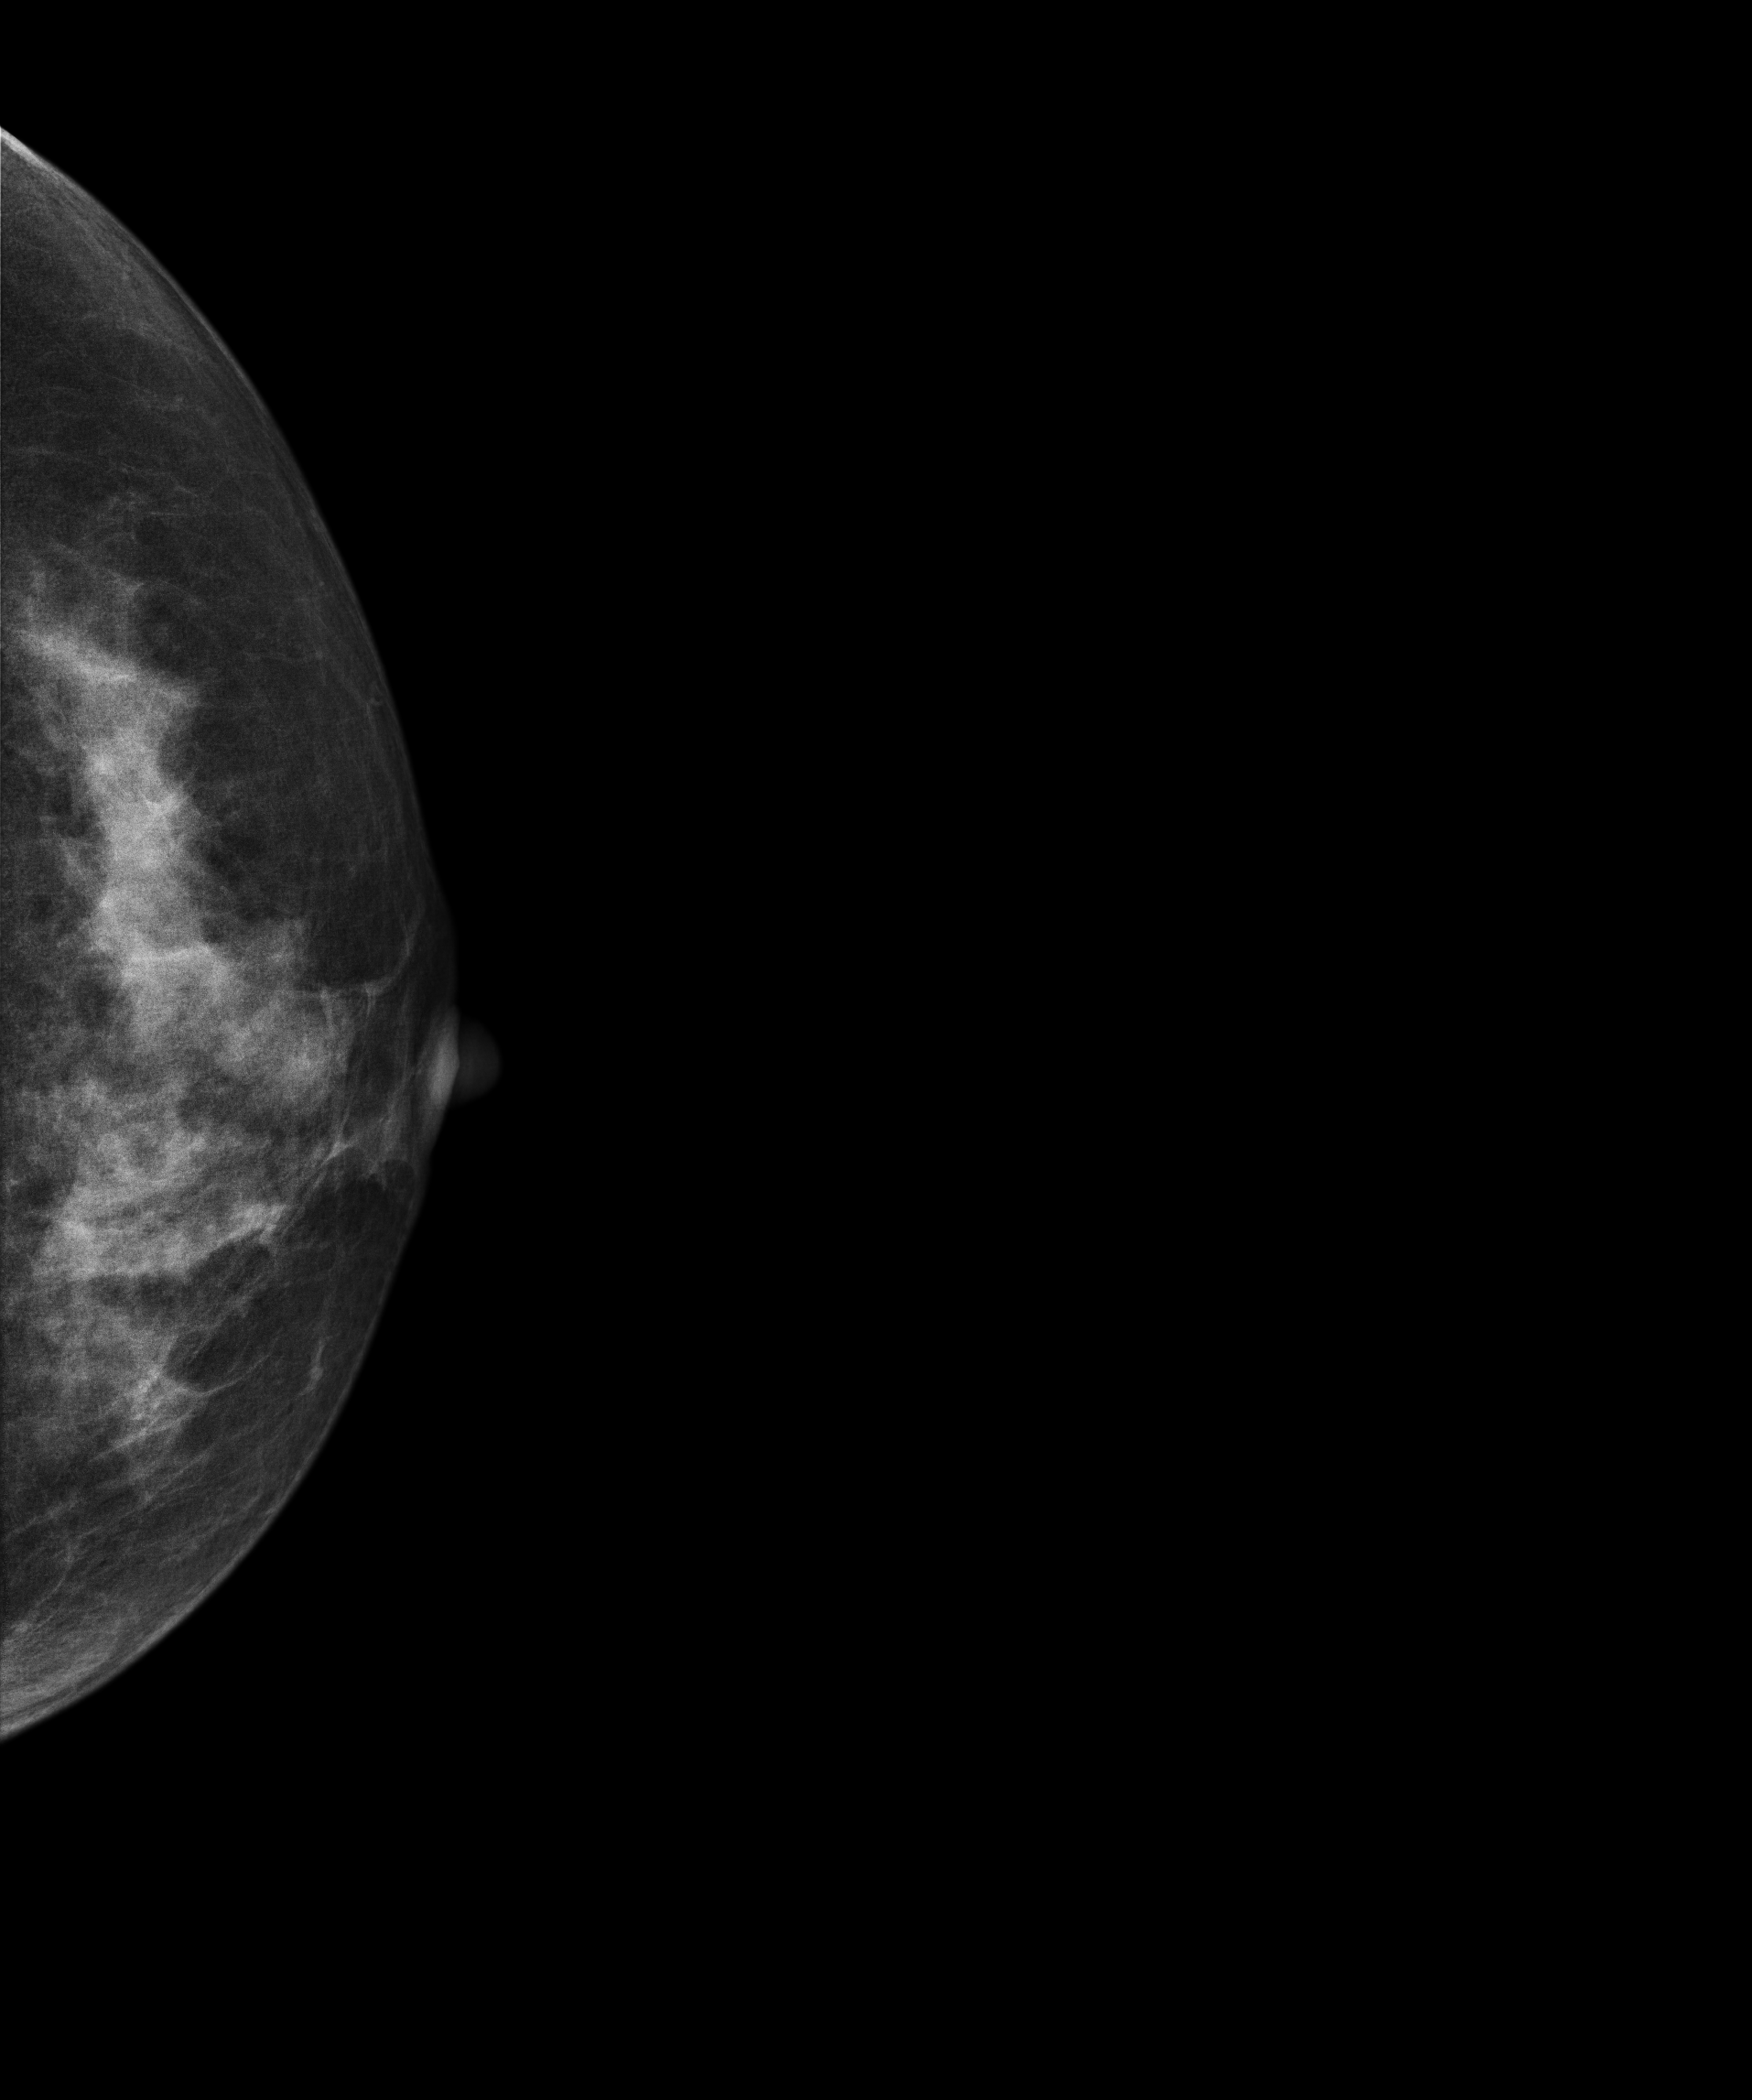
Digital mammography. Left breast, cranio-caudal projection. Patient age 48.
Contralateral breast — no documented abnormality on this side.